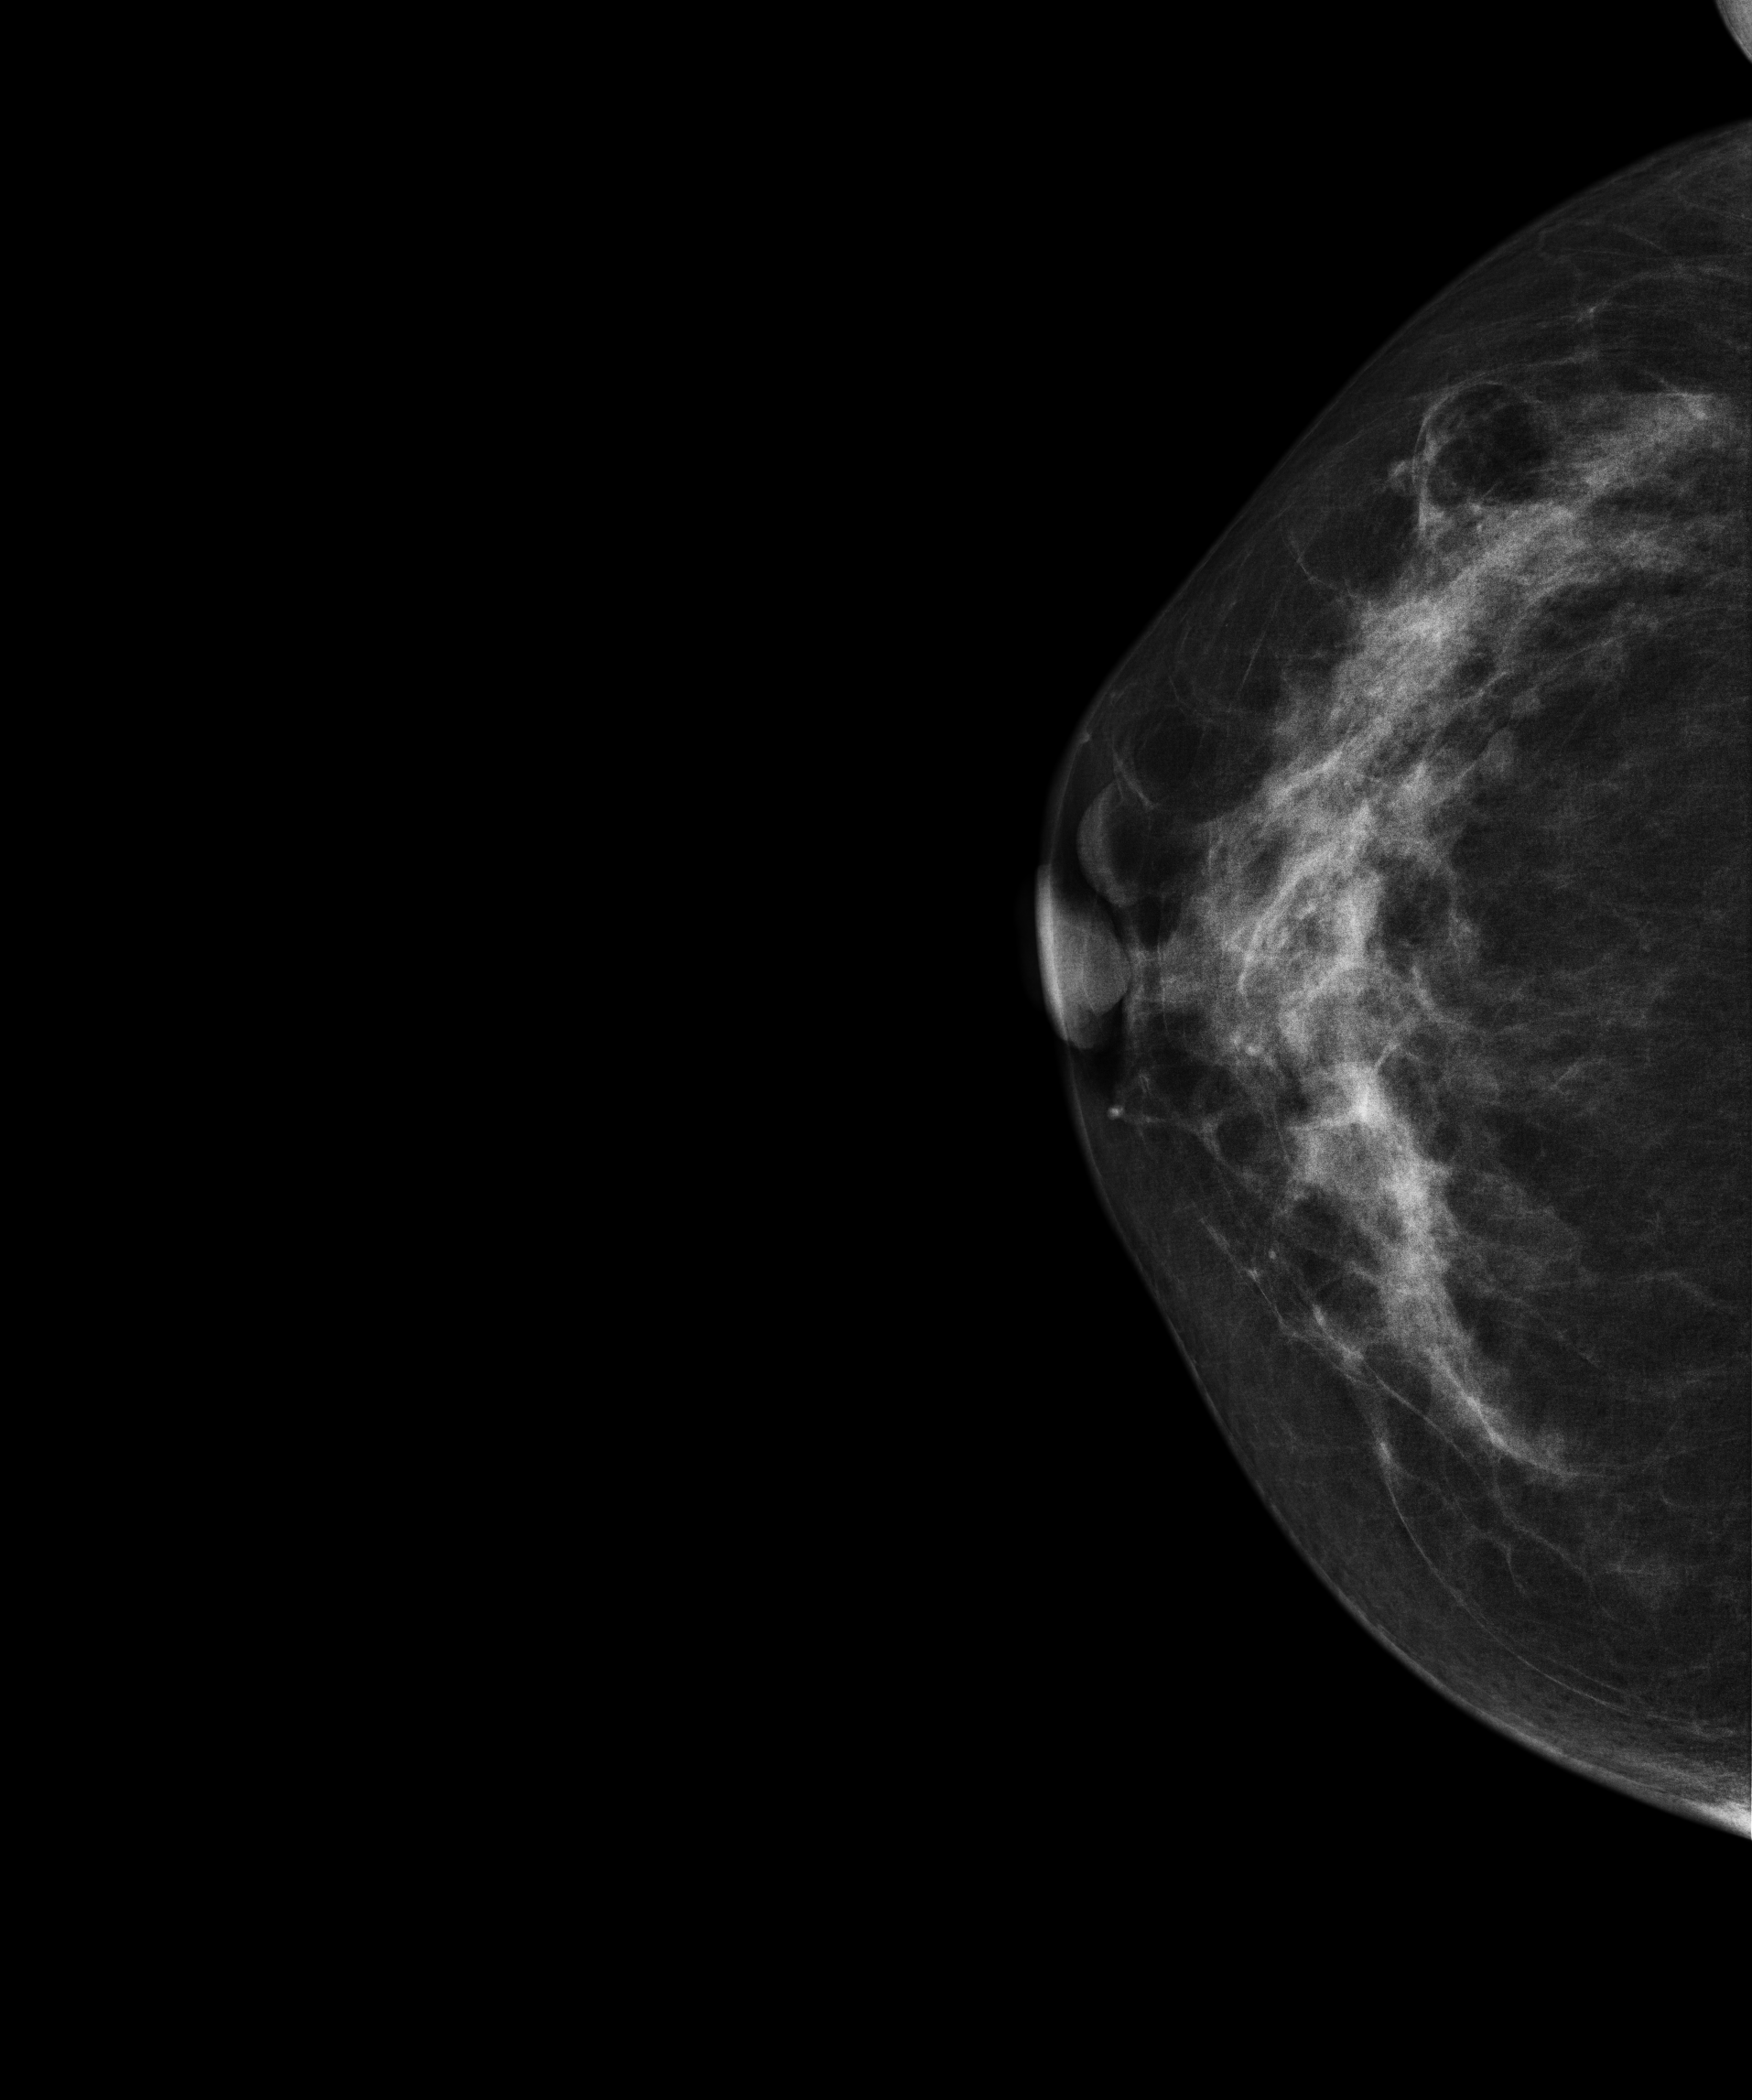
Right-breast mammogram, cranio-caudal. 59 y/o patient.
Contralateral breast — no documented abnormality on this side.